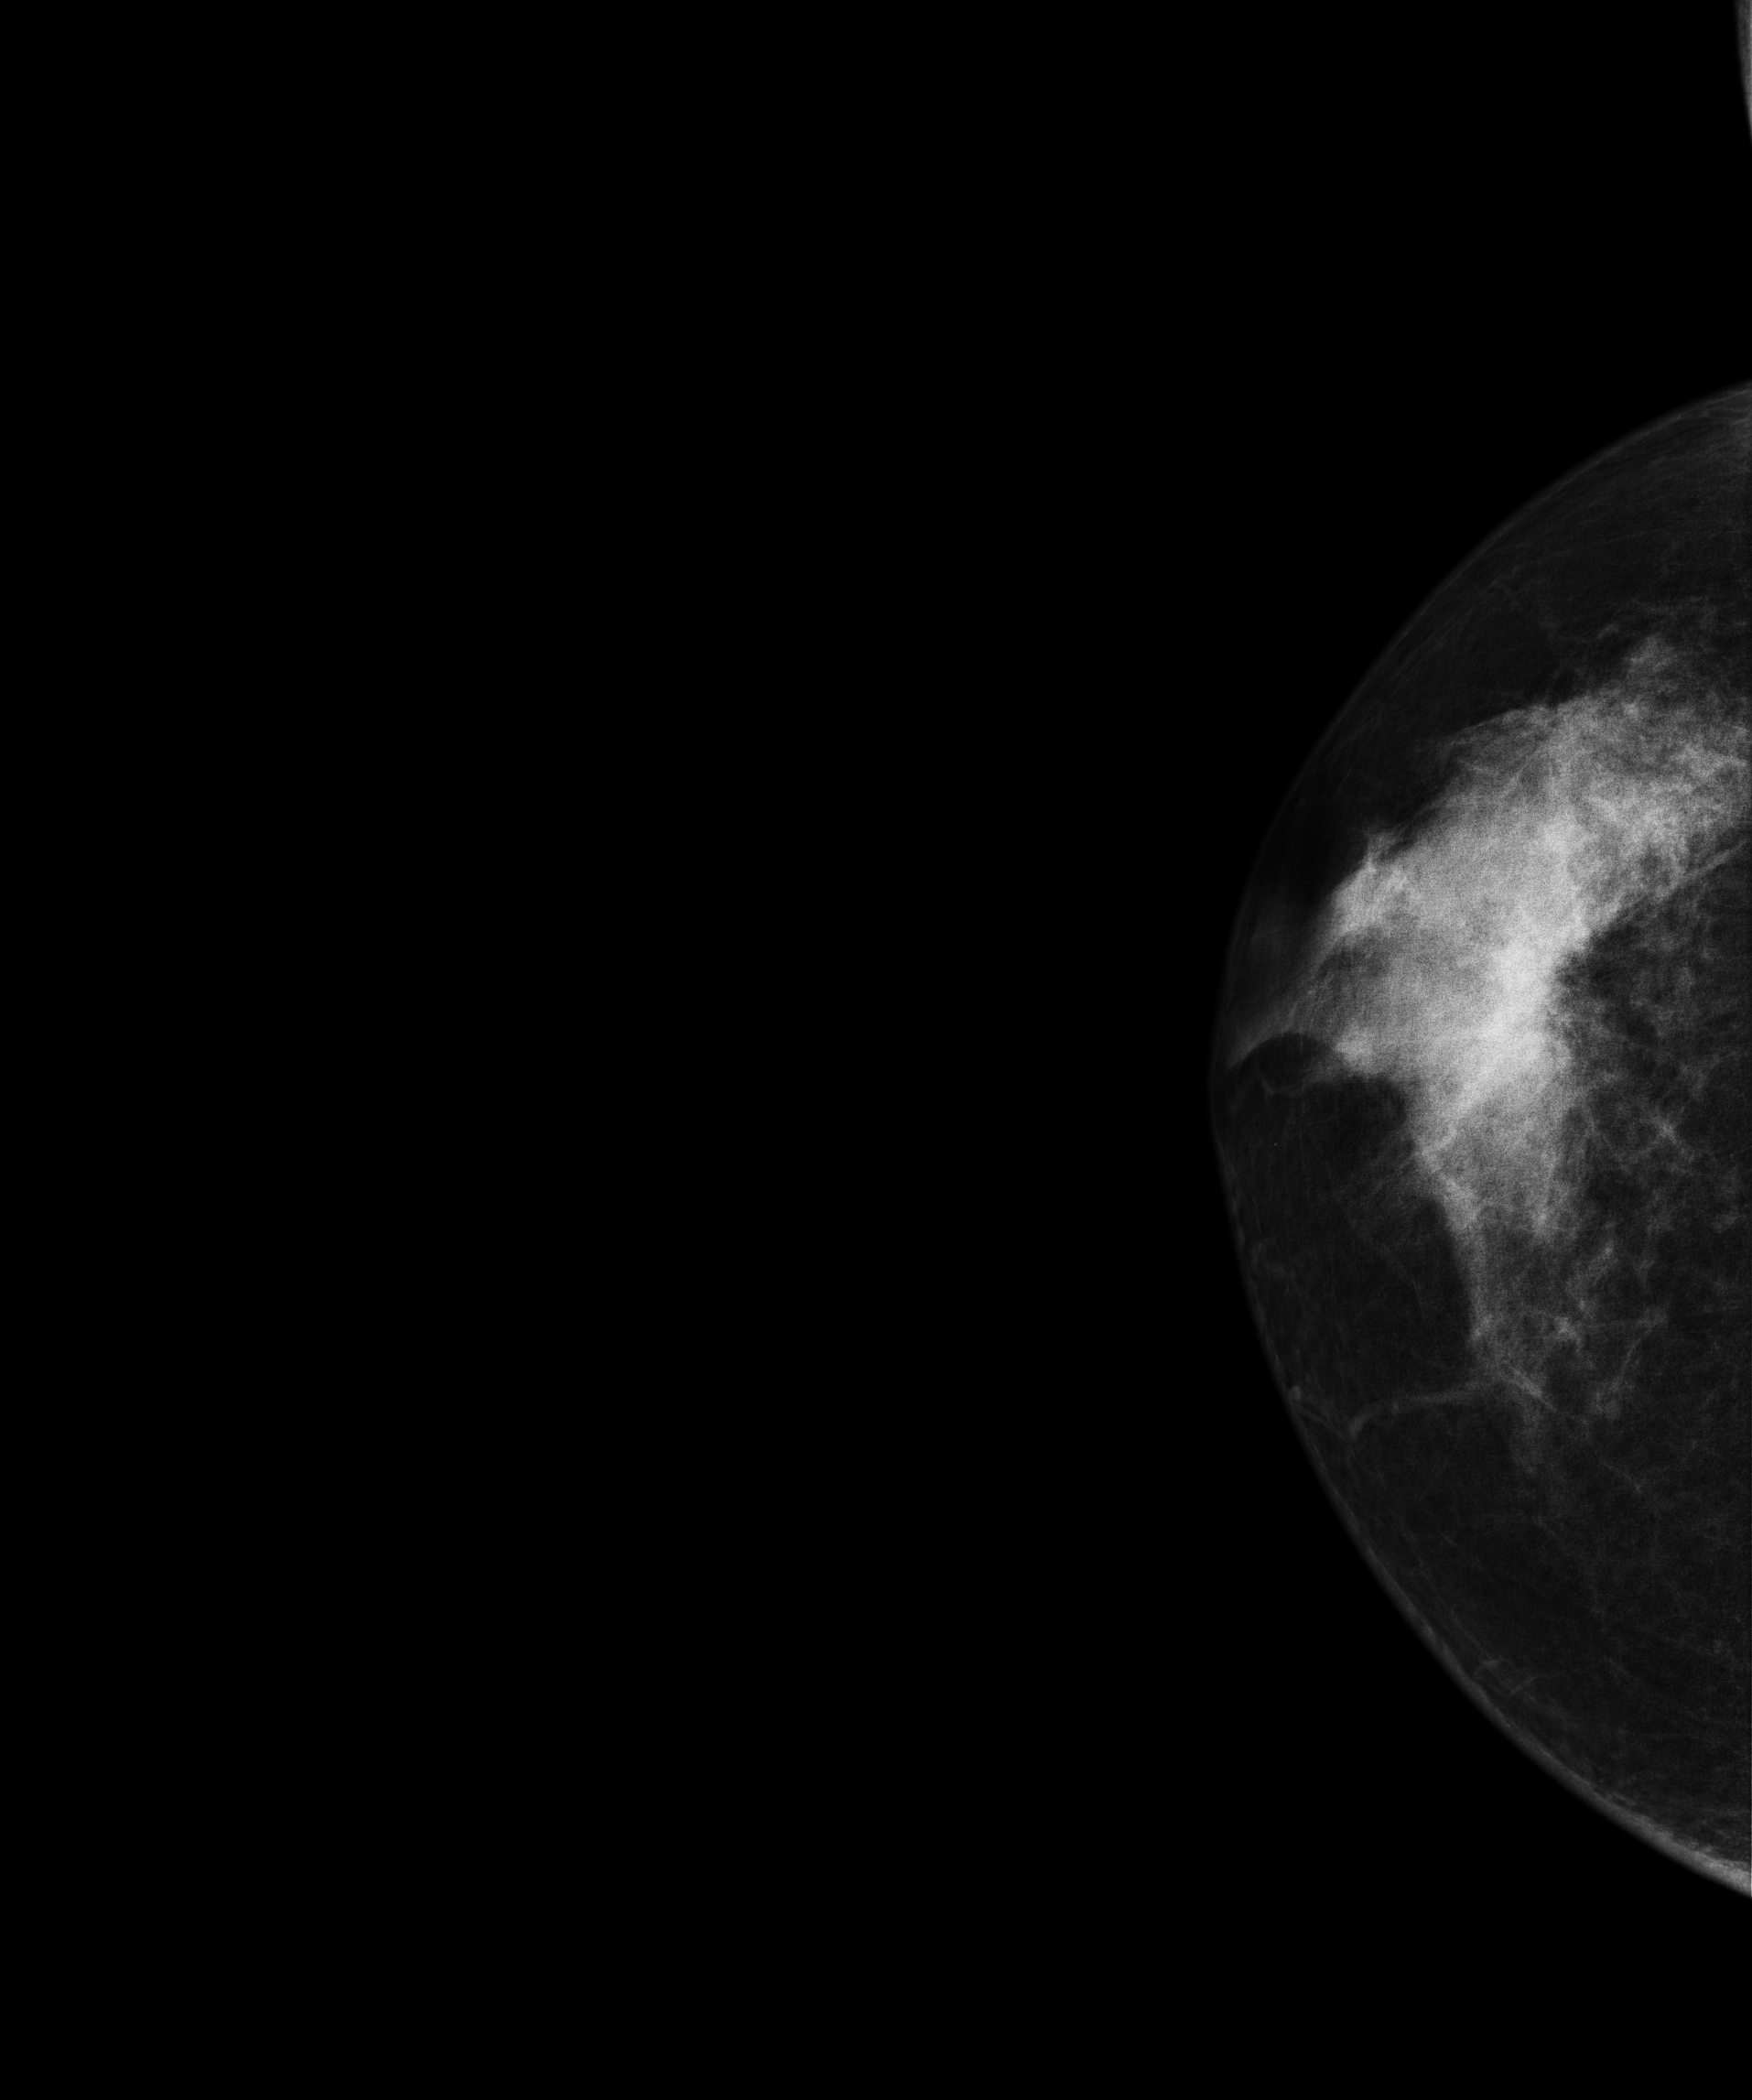
Mammogram, right breast, CC view. 71 y/o patient.
This breast has a mass, biopsy-confirmed malignant. Molecular subtype: luminal A.